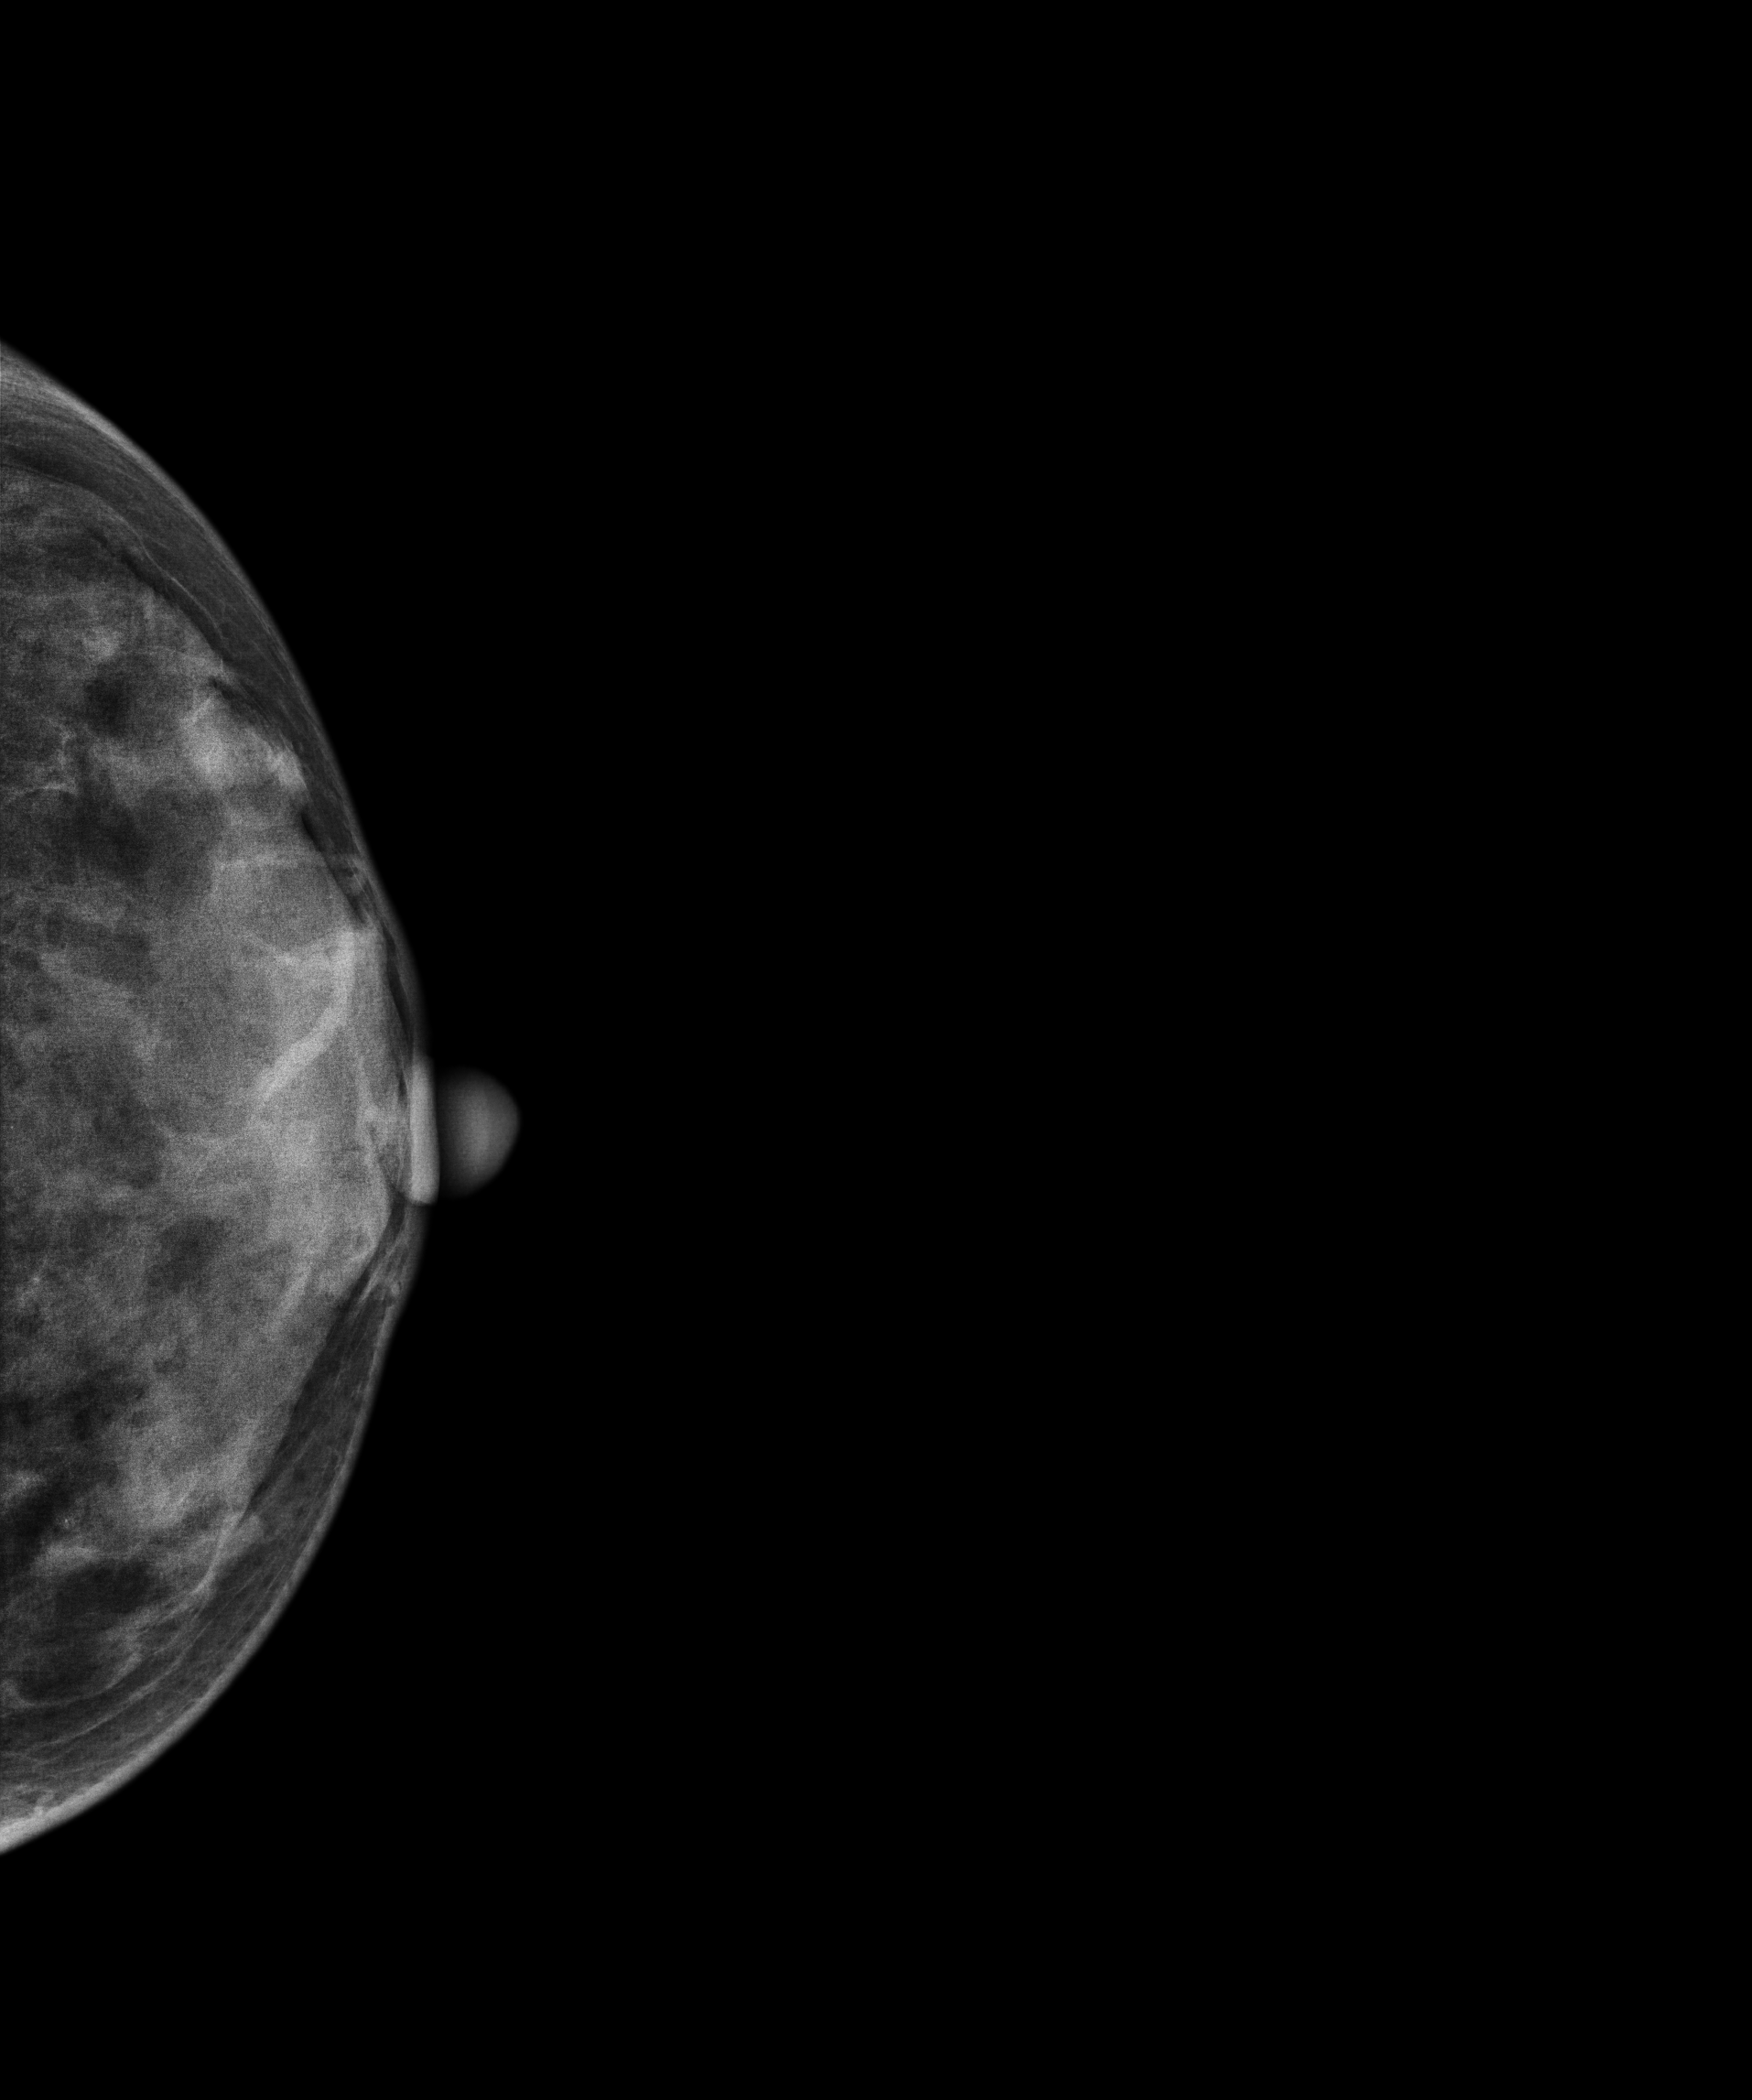
Cranio-caudal mammogram of the left breast. 29 y/o patient.
This breast has a mass and calcifications, histologically confirmed benign.